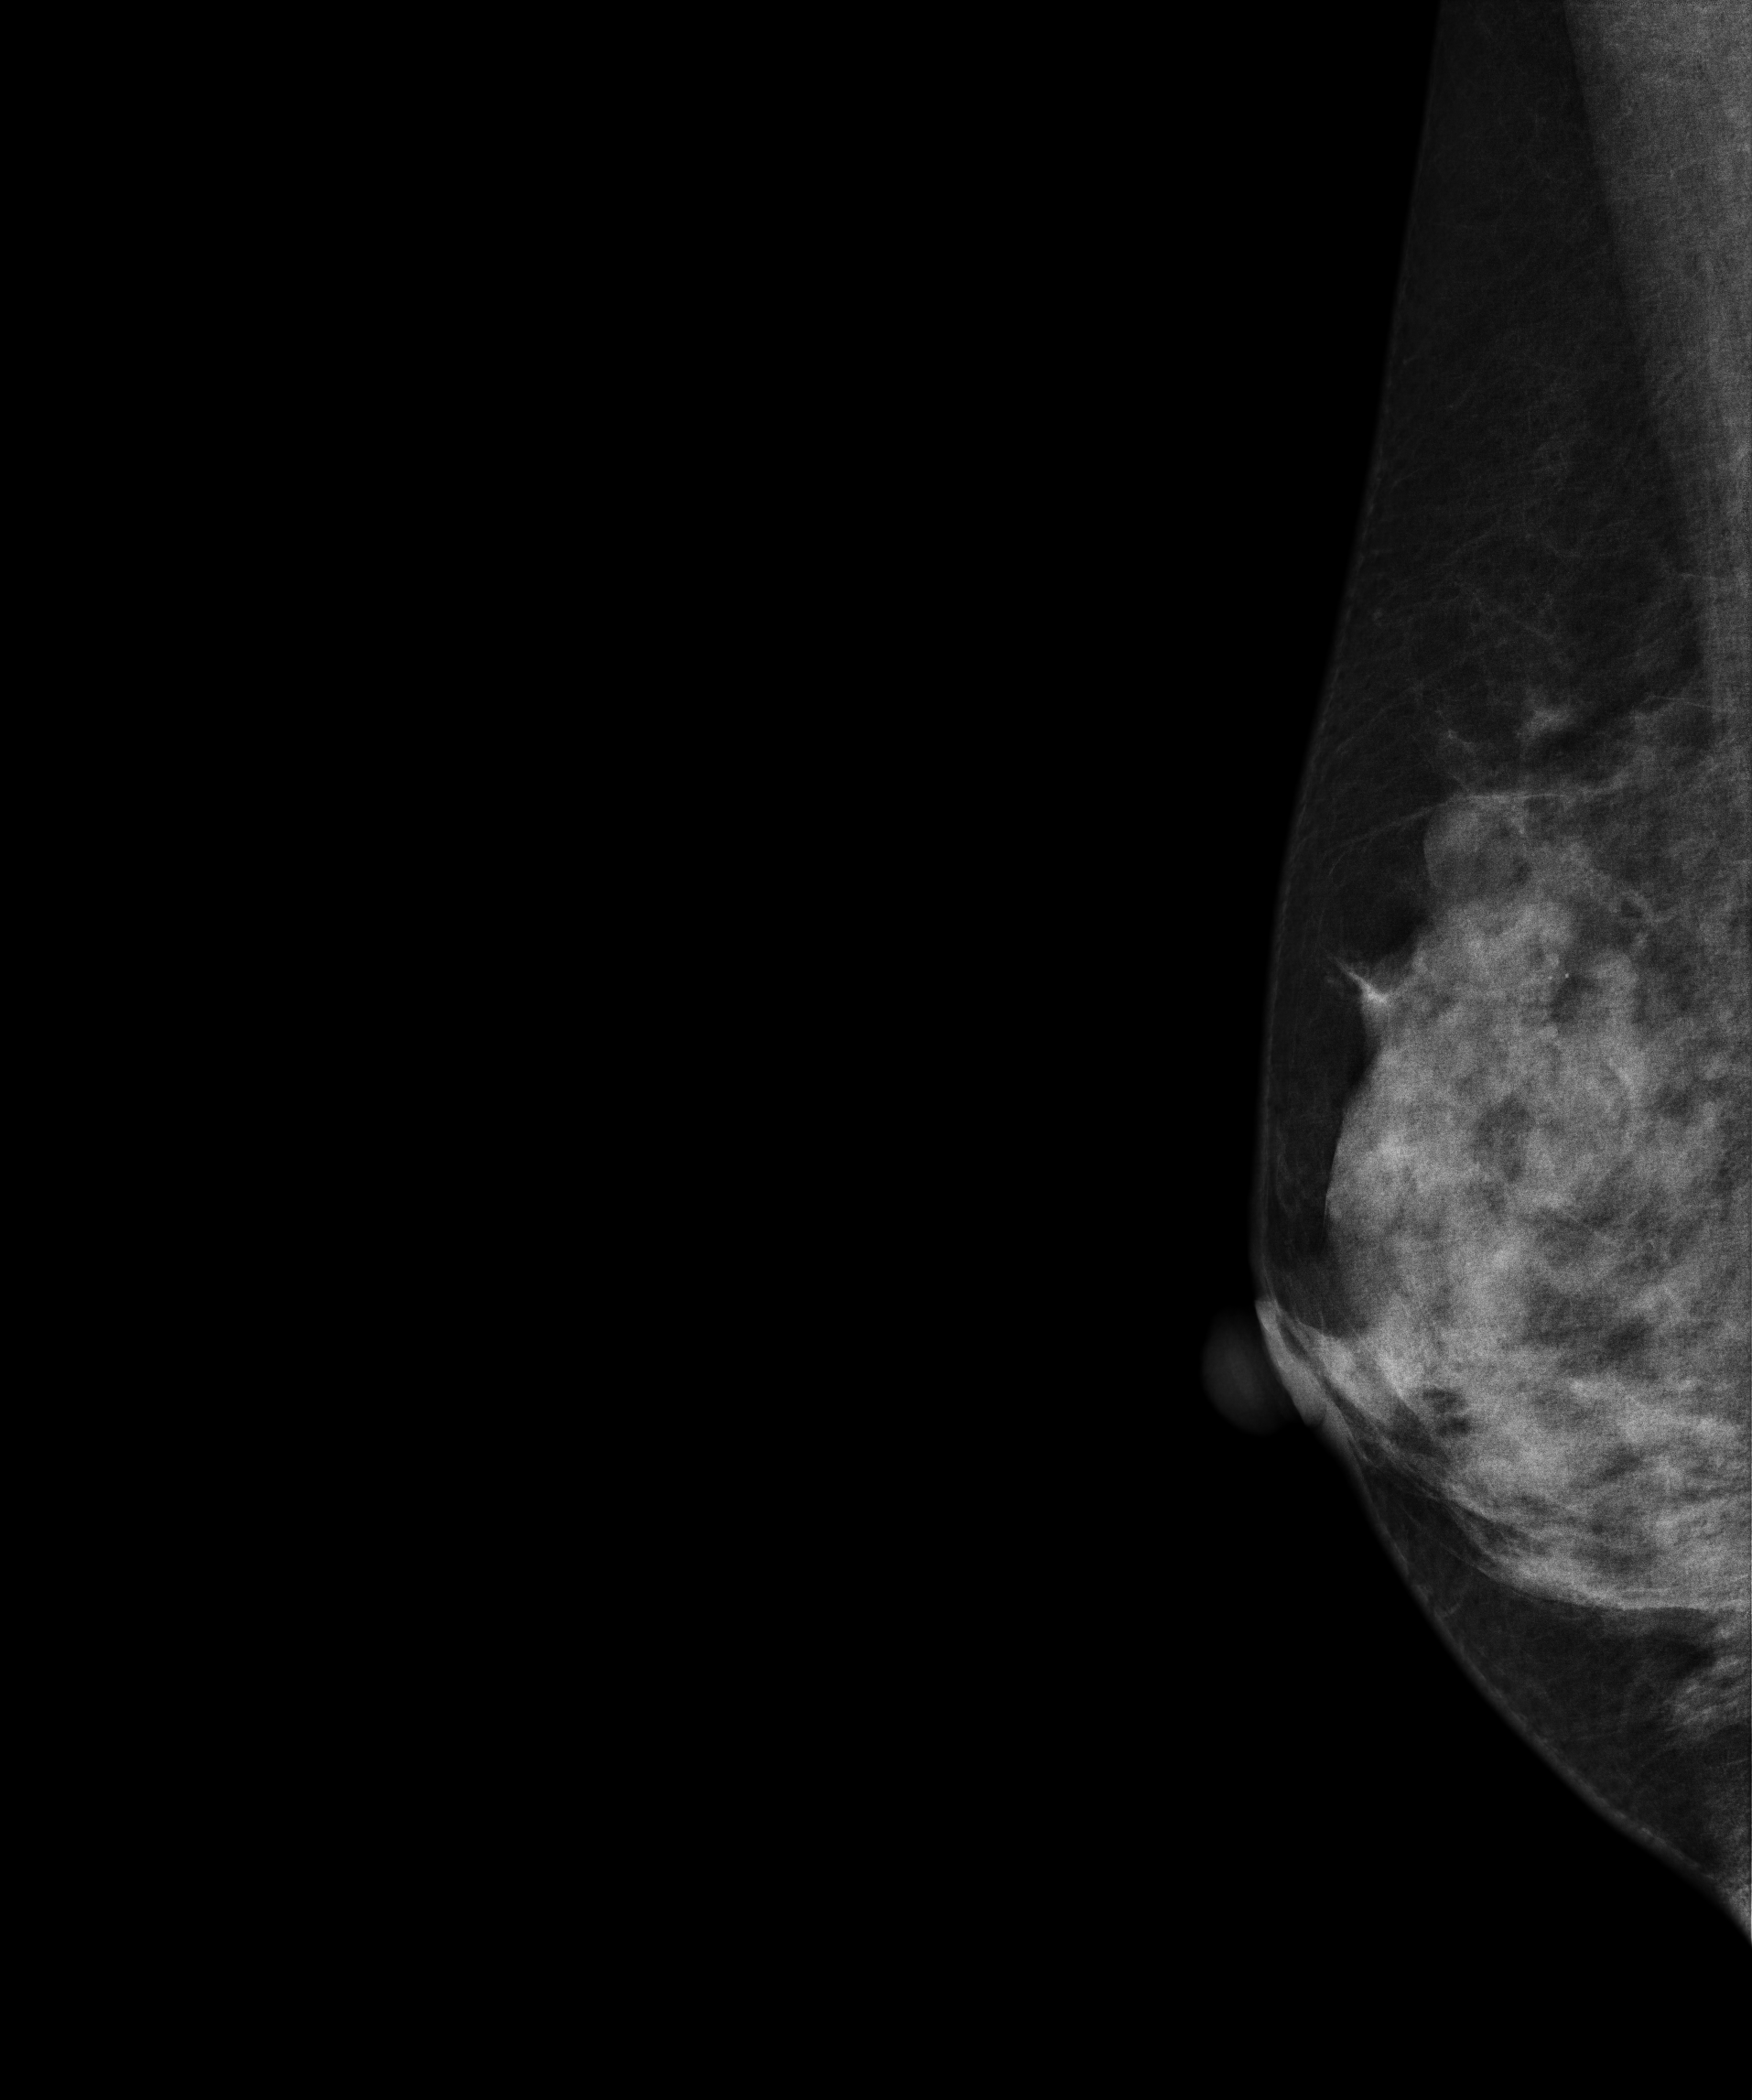
Mammogram, right breast, medio-lateral oblique view. 43-year-old patient.
This breast has a mass and calcifications, biopsy-confirmed malignant.